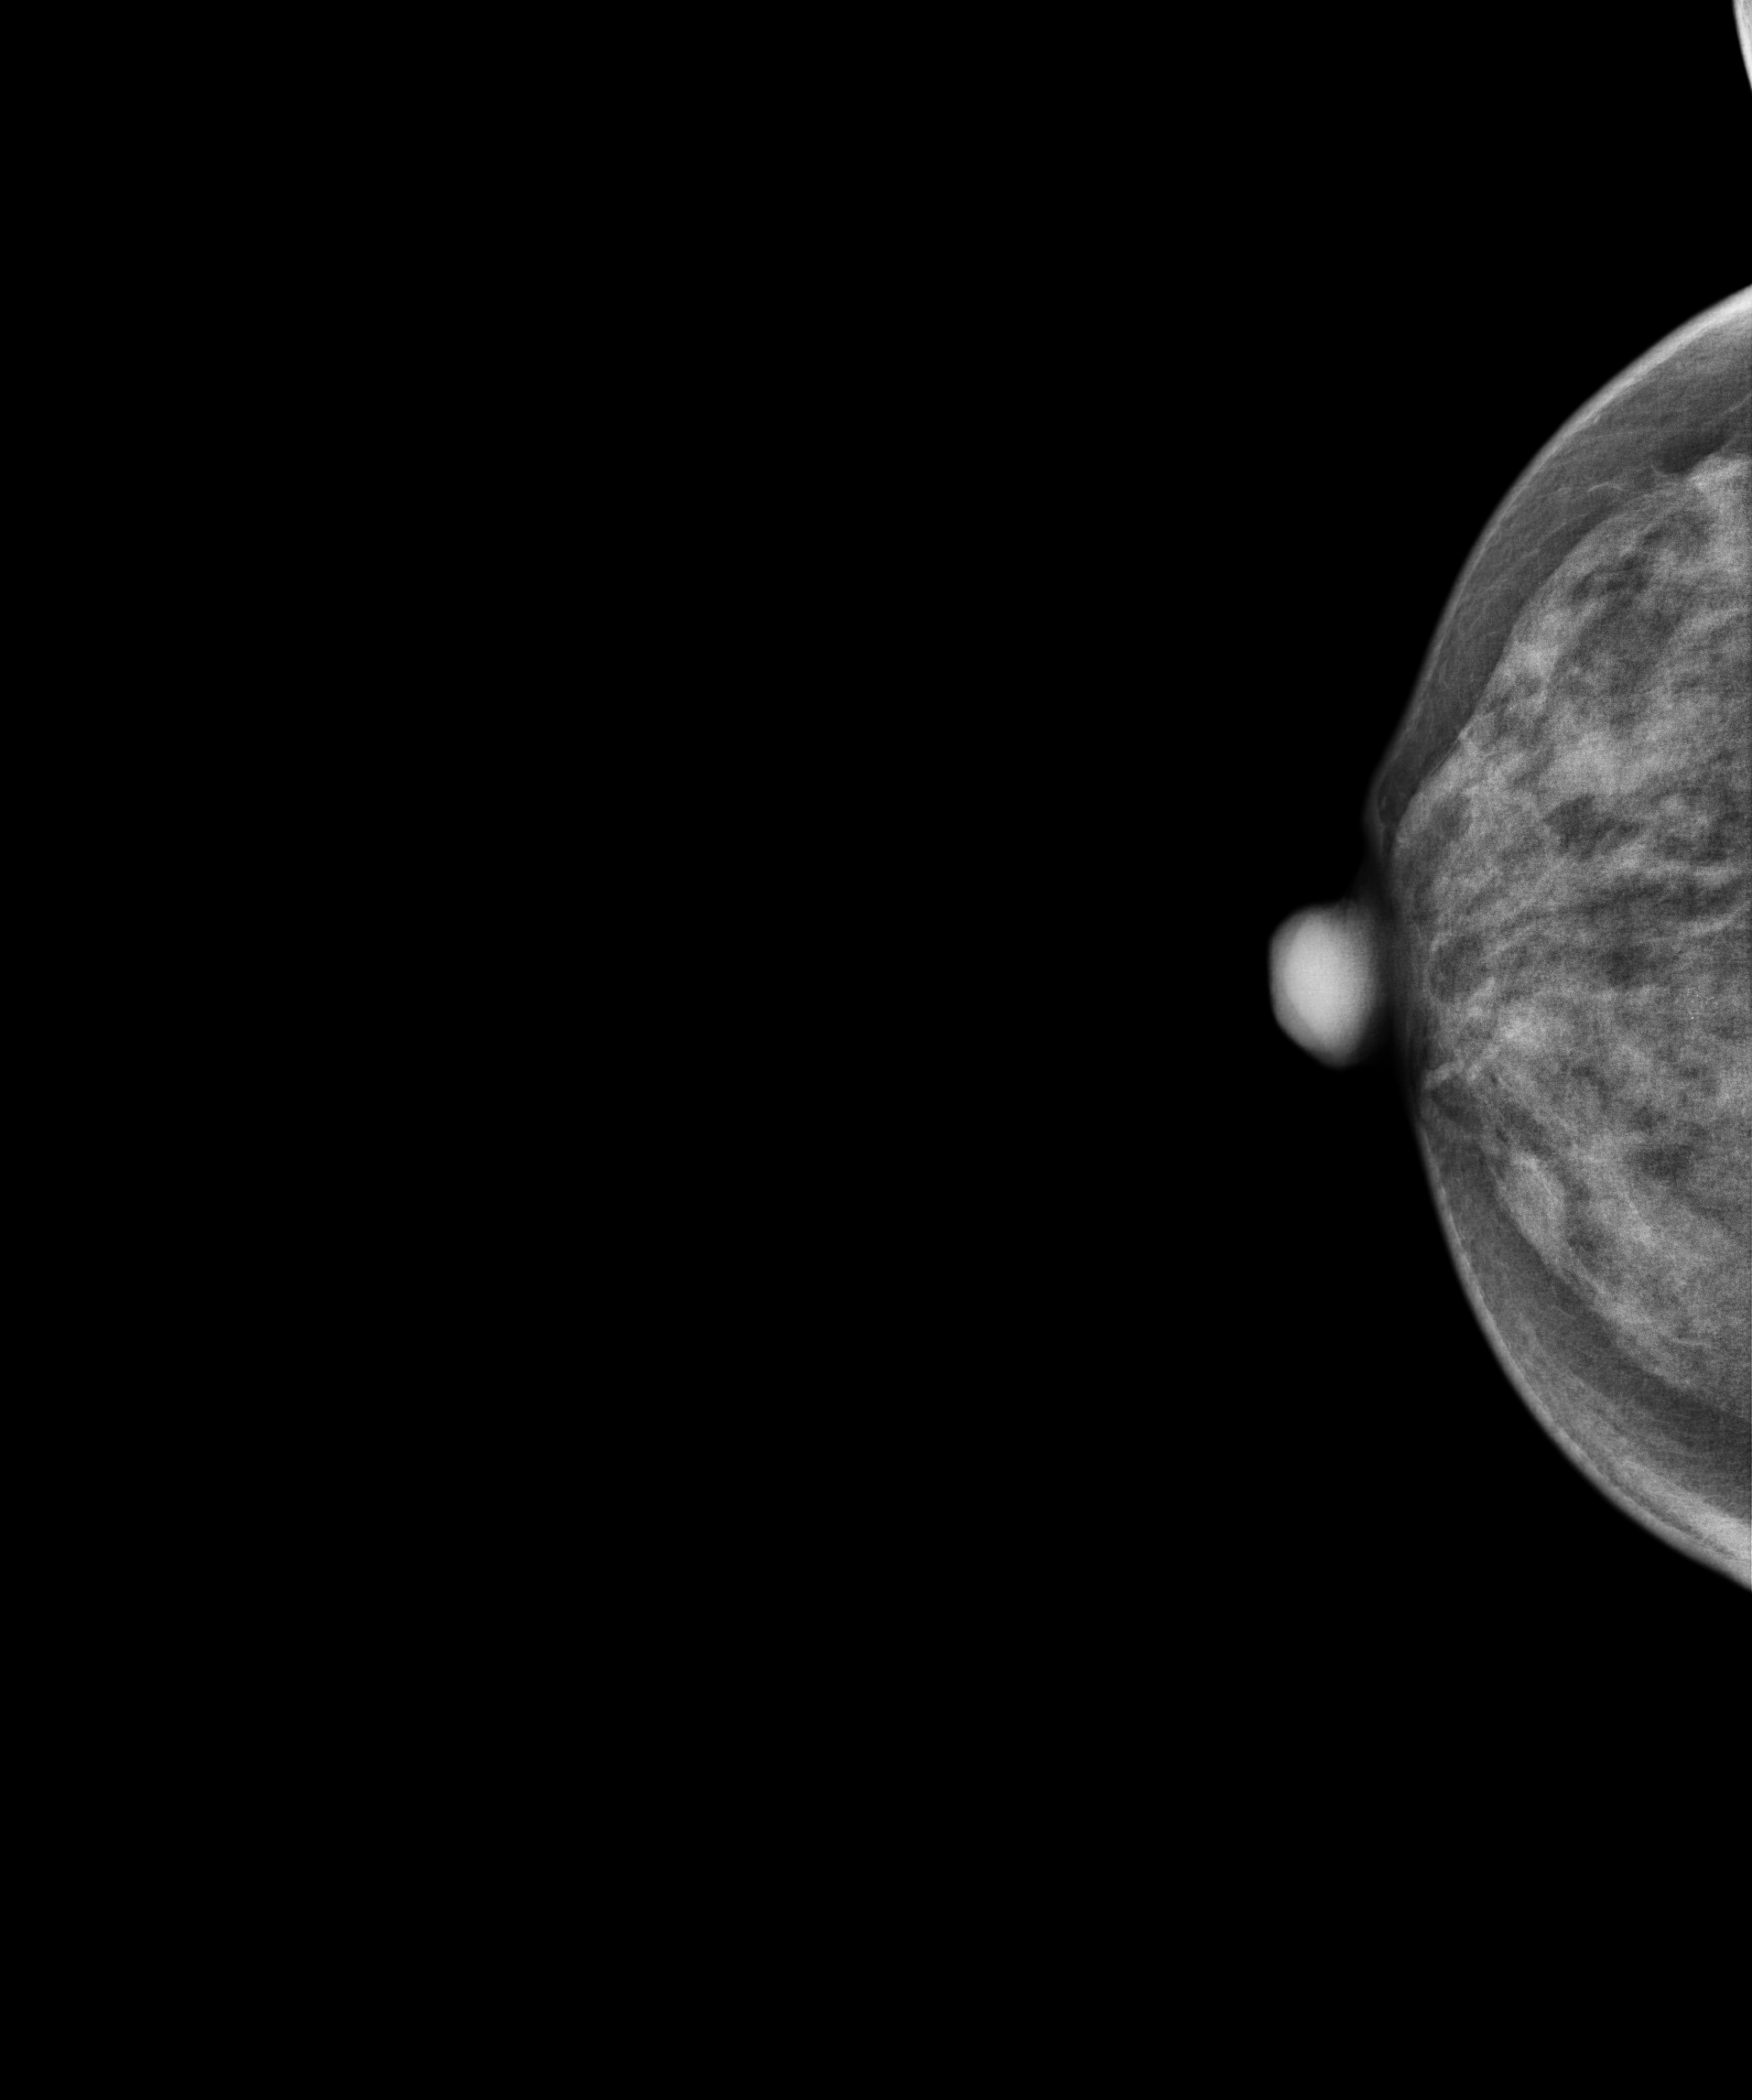
Right-breast mammogram, cranio-caudal. 46-year-old patient.
Contralateral breast — no documented abnormality on this side.